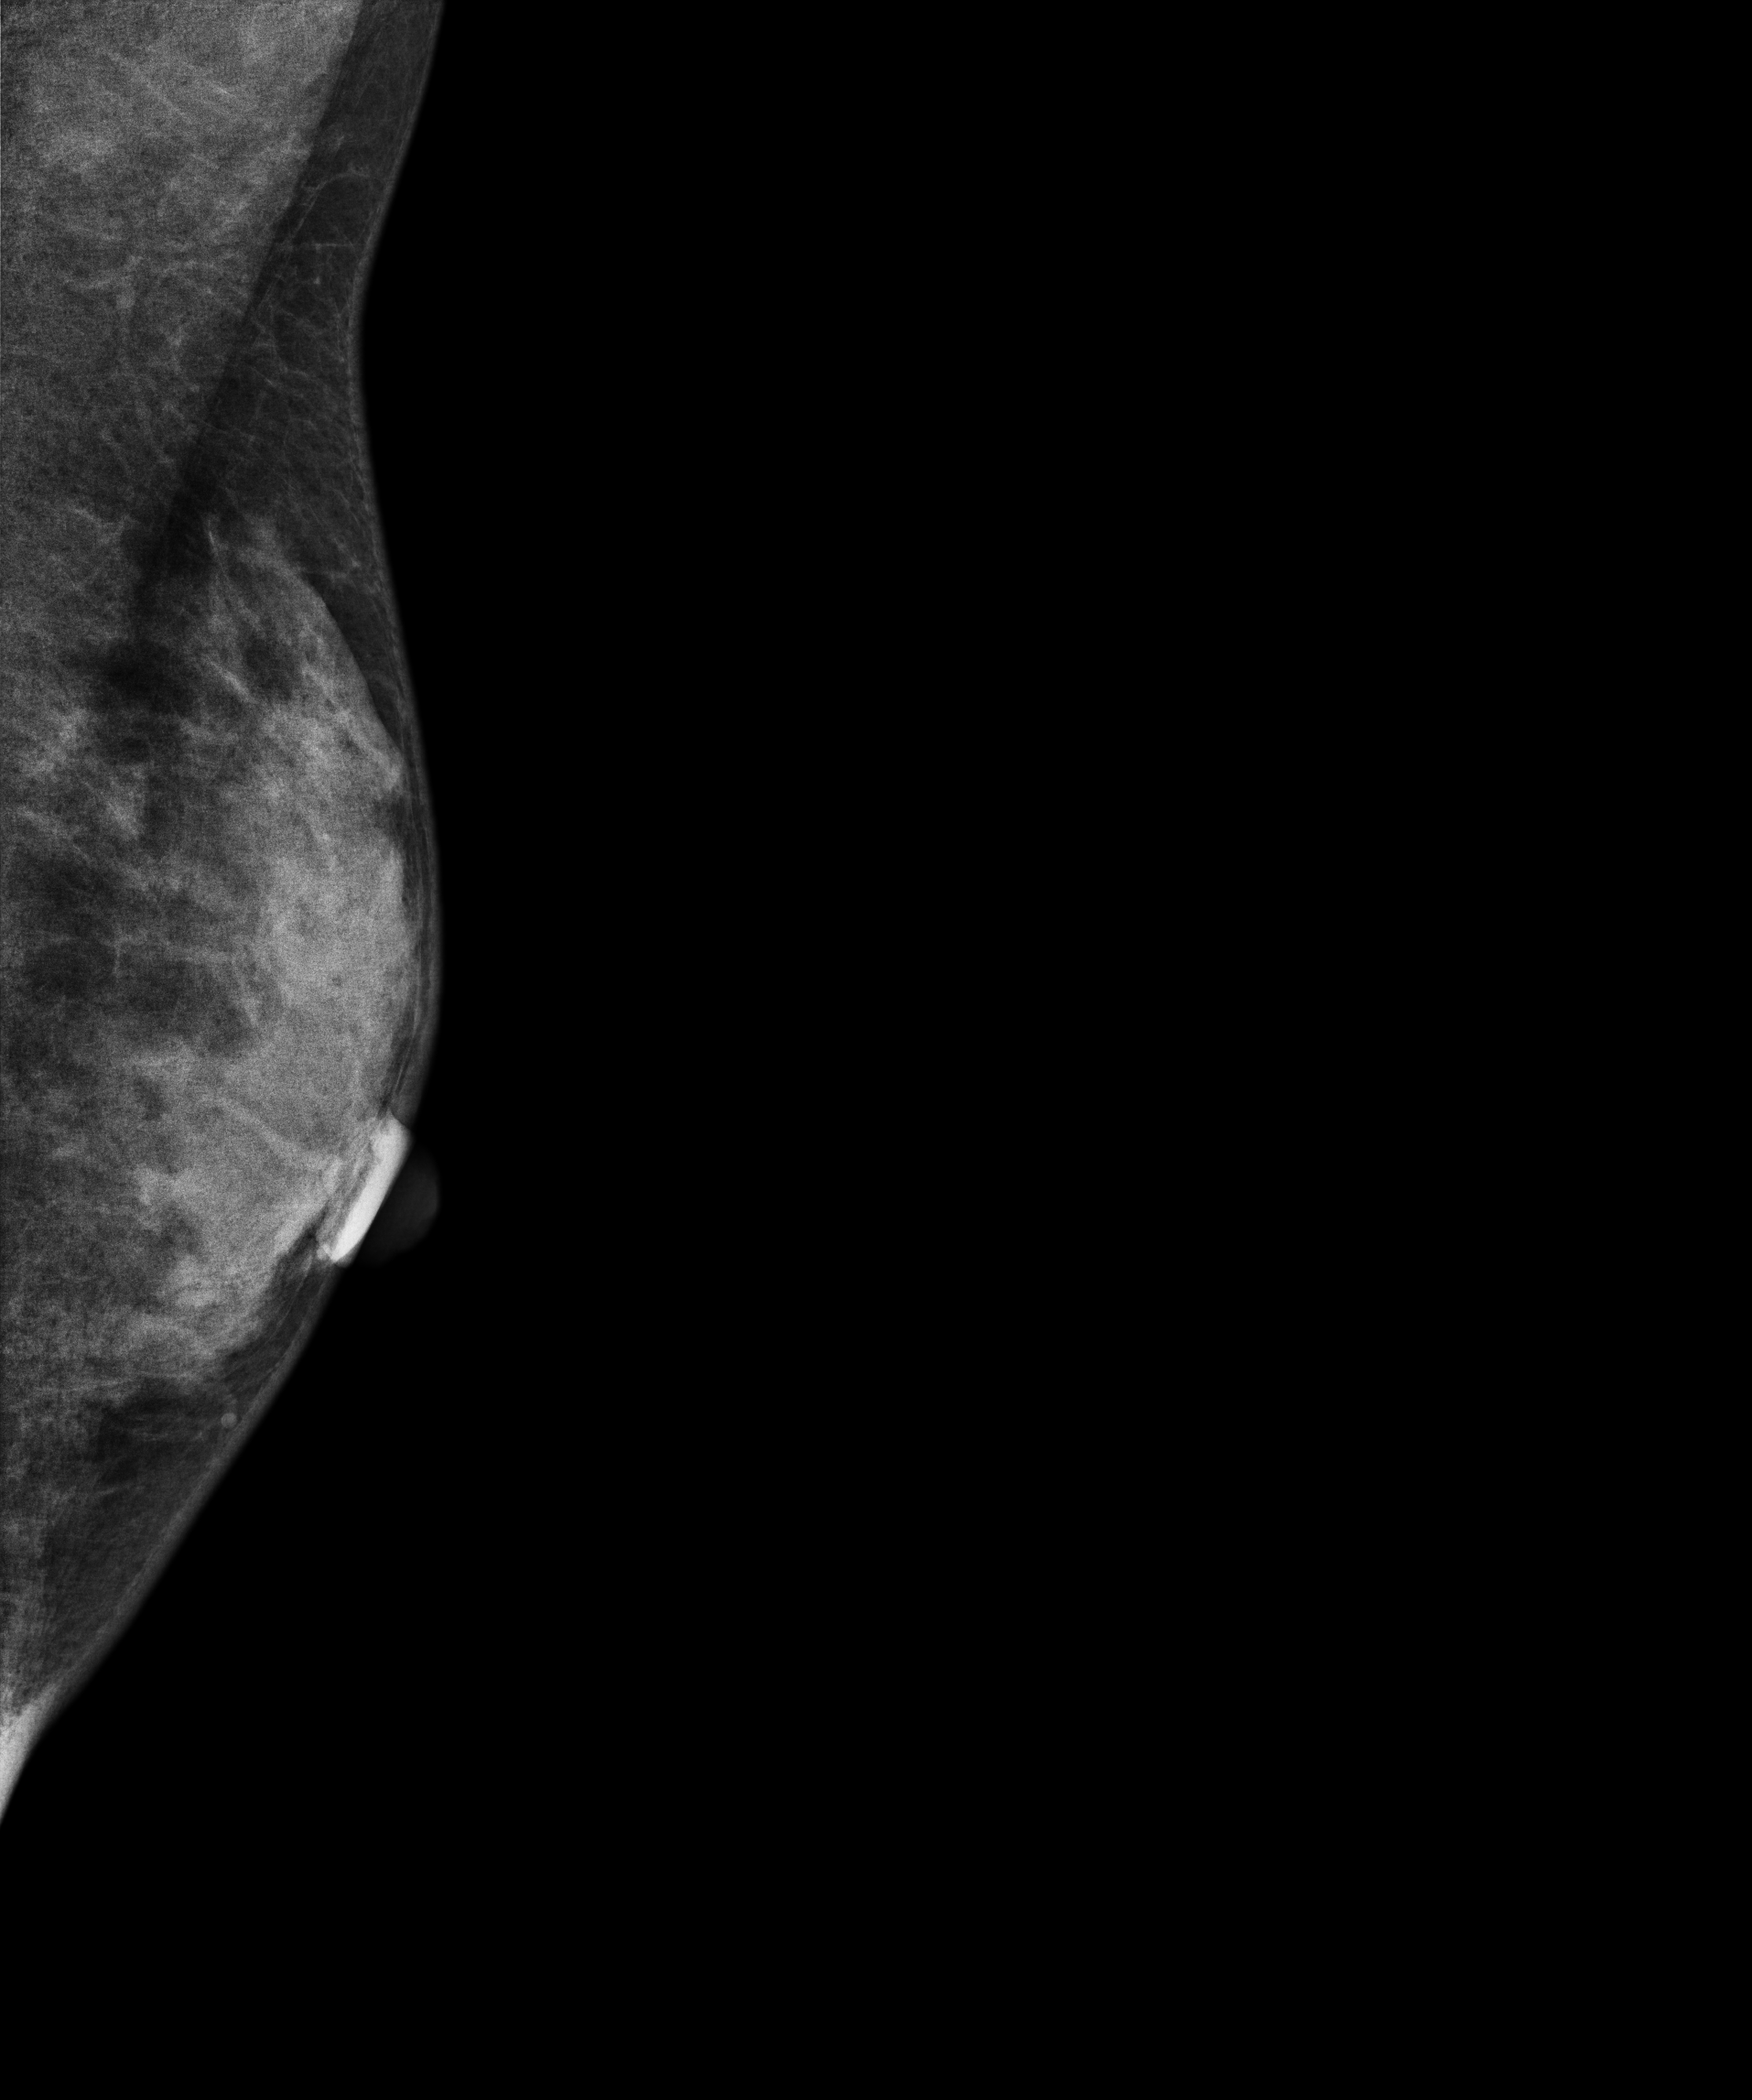
Digital mammography. Left breast, MLO projection. Patient age 37.
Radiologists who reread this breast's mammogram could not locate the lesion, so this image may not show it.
This breast has a mass, biopsy-confirmed malignant.